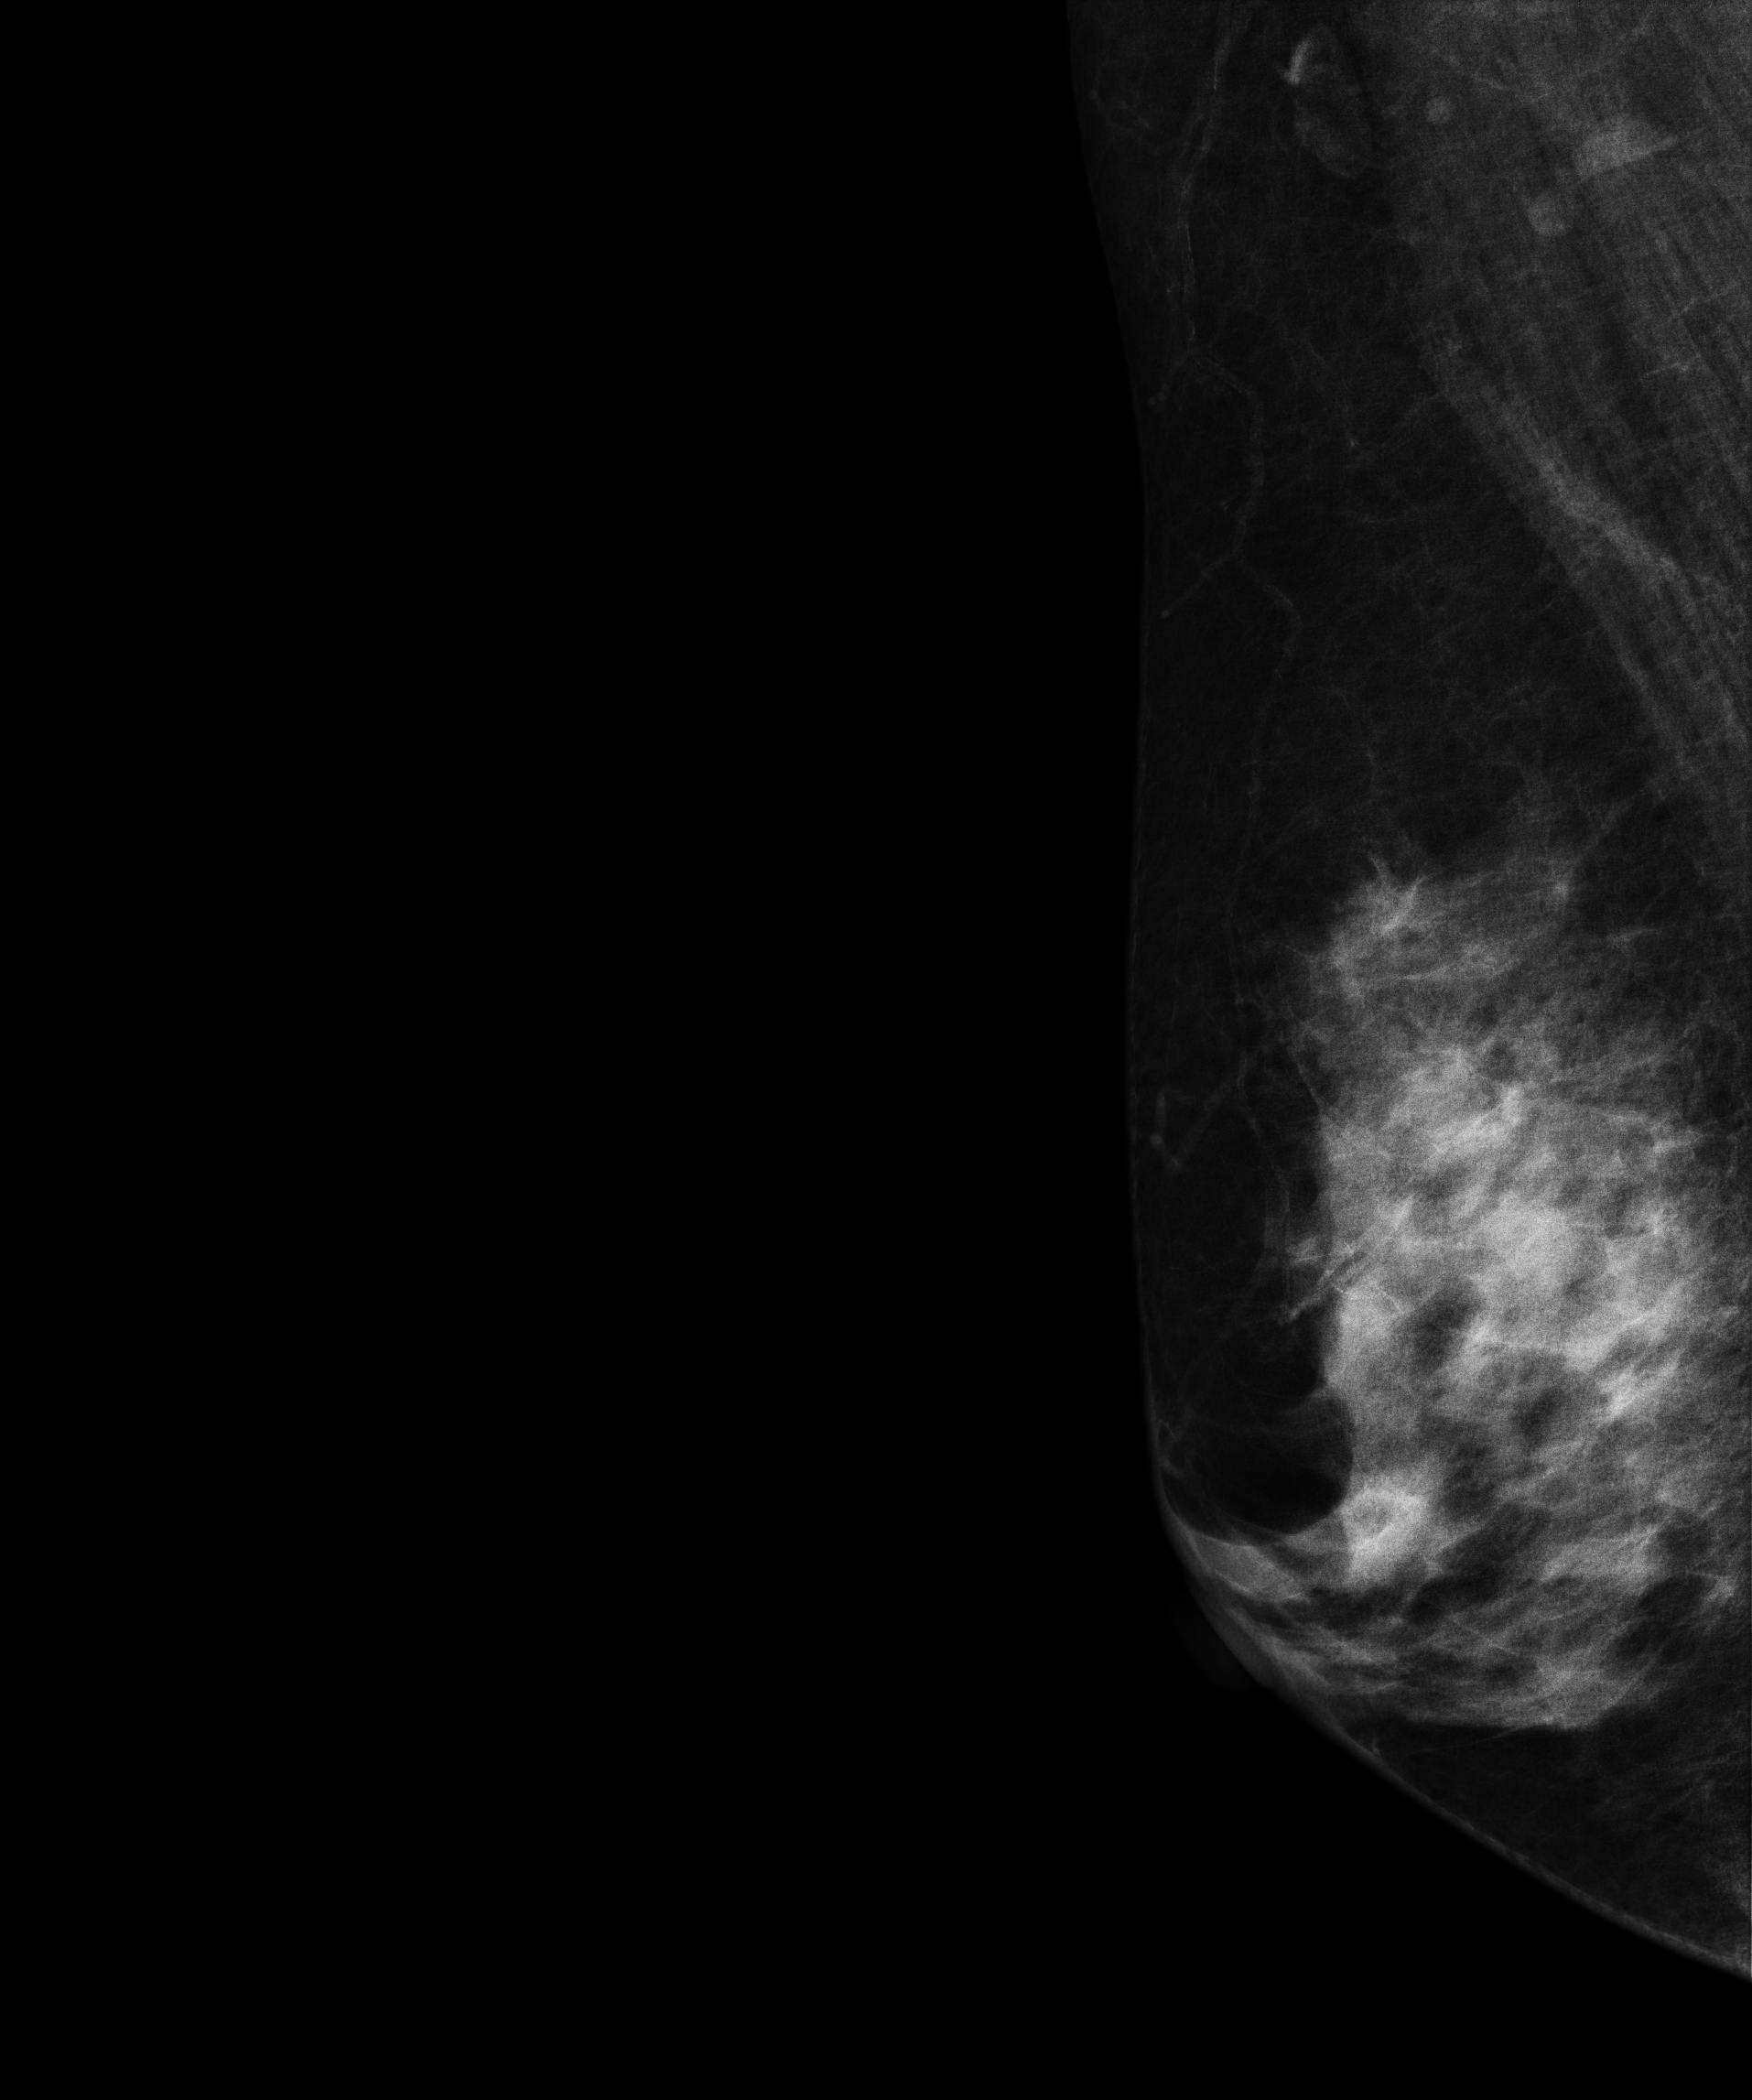
Right-breast mammogram, MLO. 60-year-old patient.
Contralateral breast — no documented abnormality on this side.